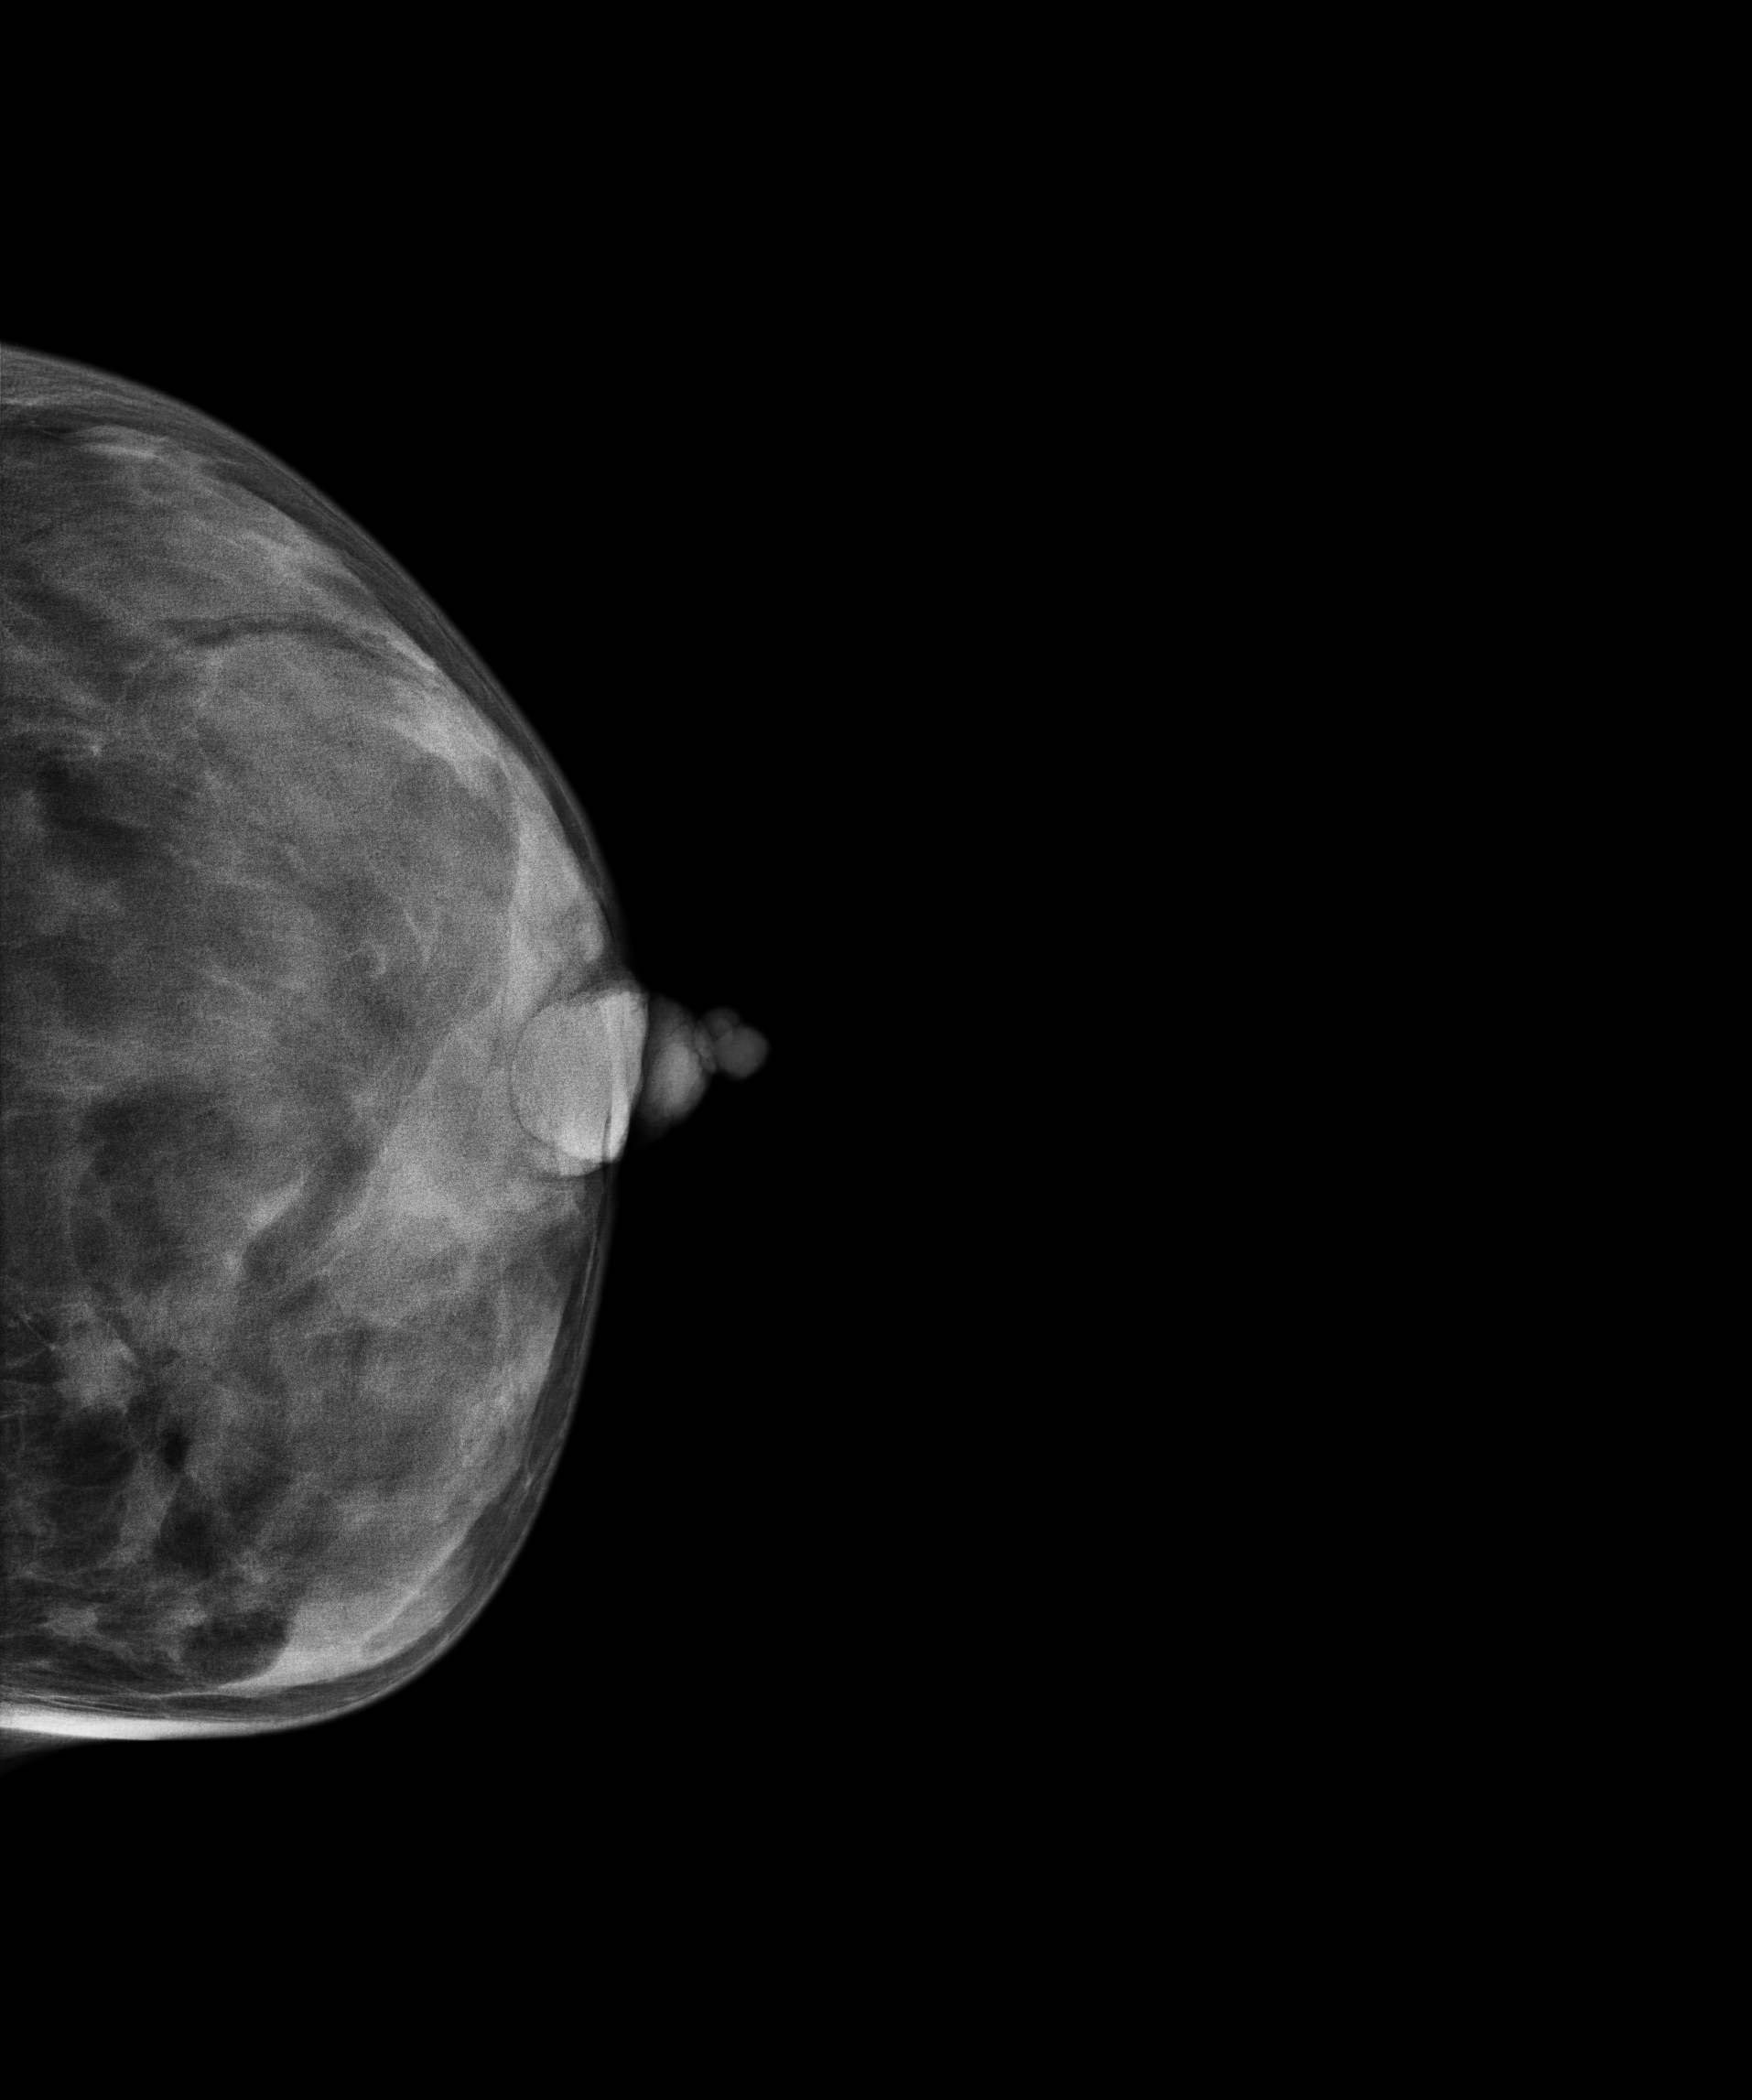
Mammogram — left cranio-caudal. 50-year-old patient.
This breast has a mass, histologically confirmed malignant. Molecular subtype: luminal A.